Mammogram — left MLO. Patient age 66.
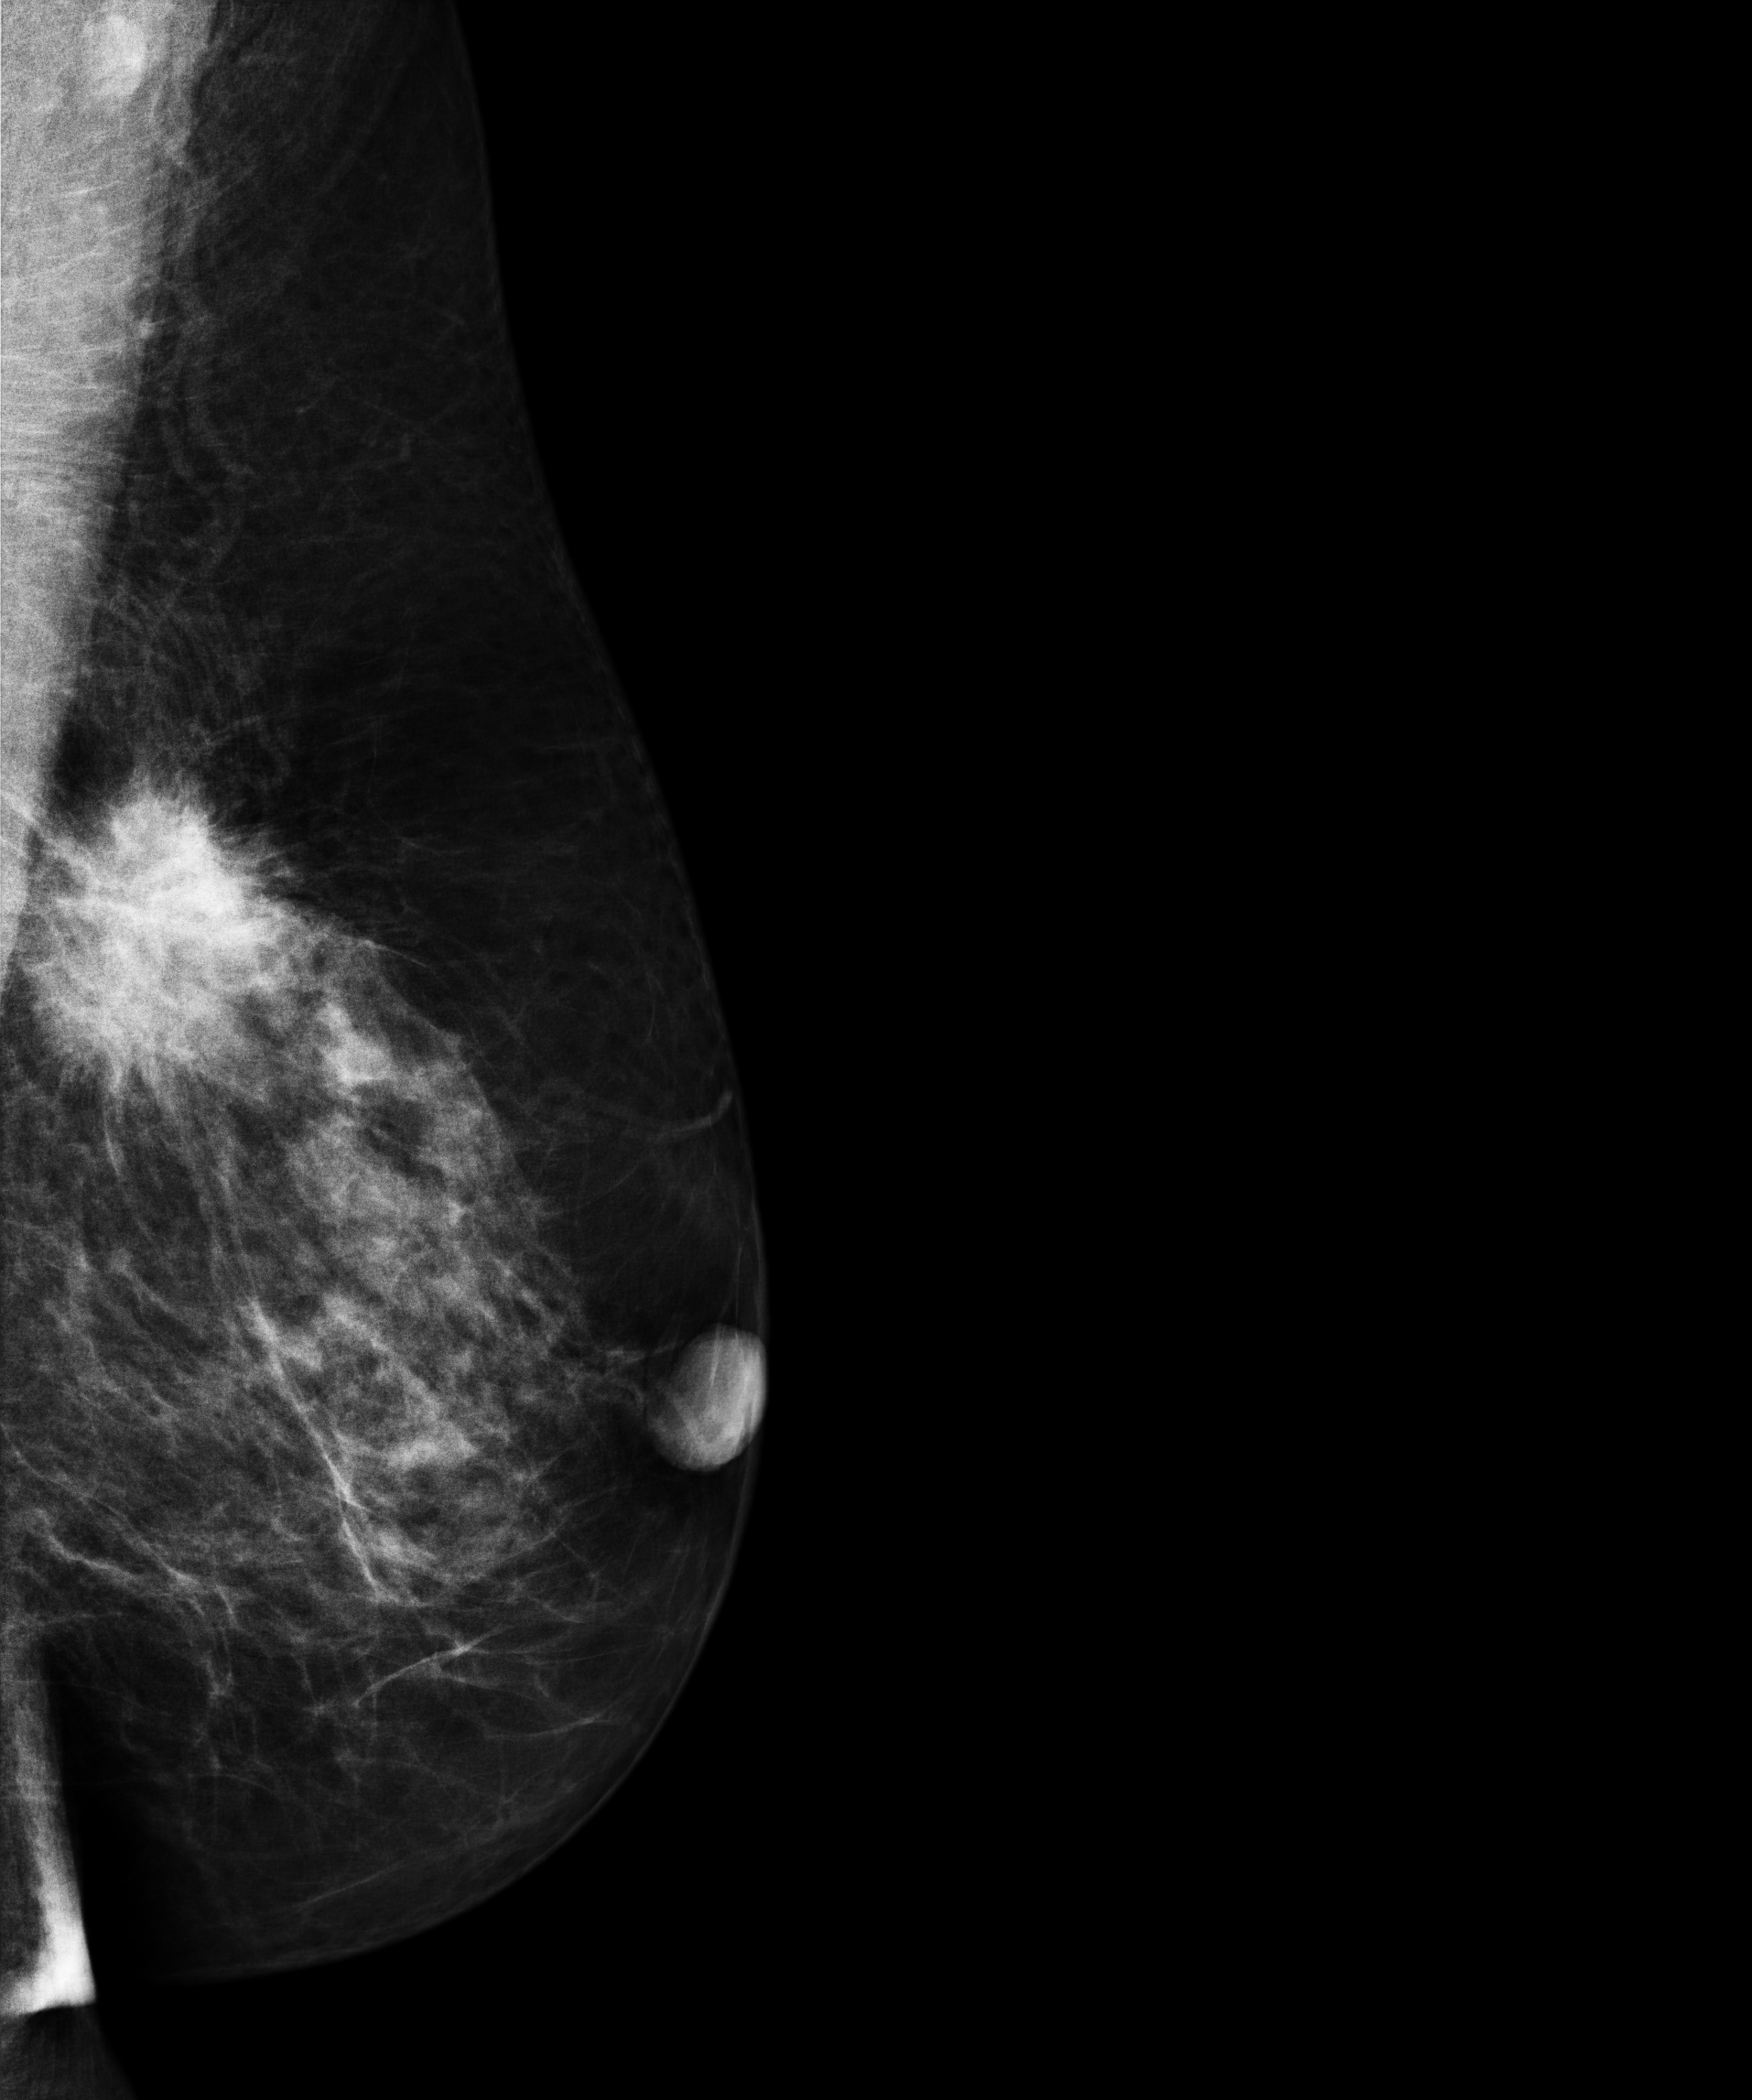
This breast has a mass, histologically confirmed malignant. Molecular subtype: luminal B.